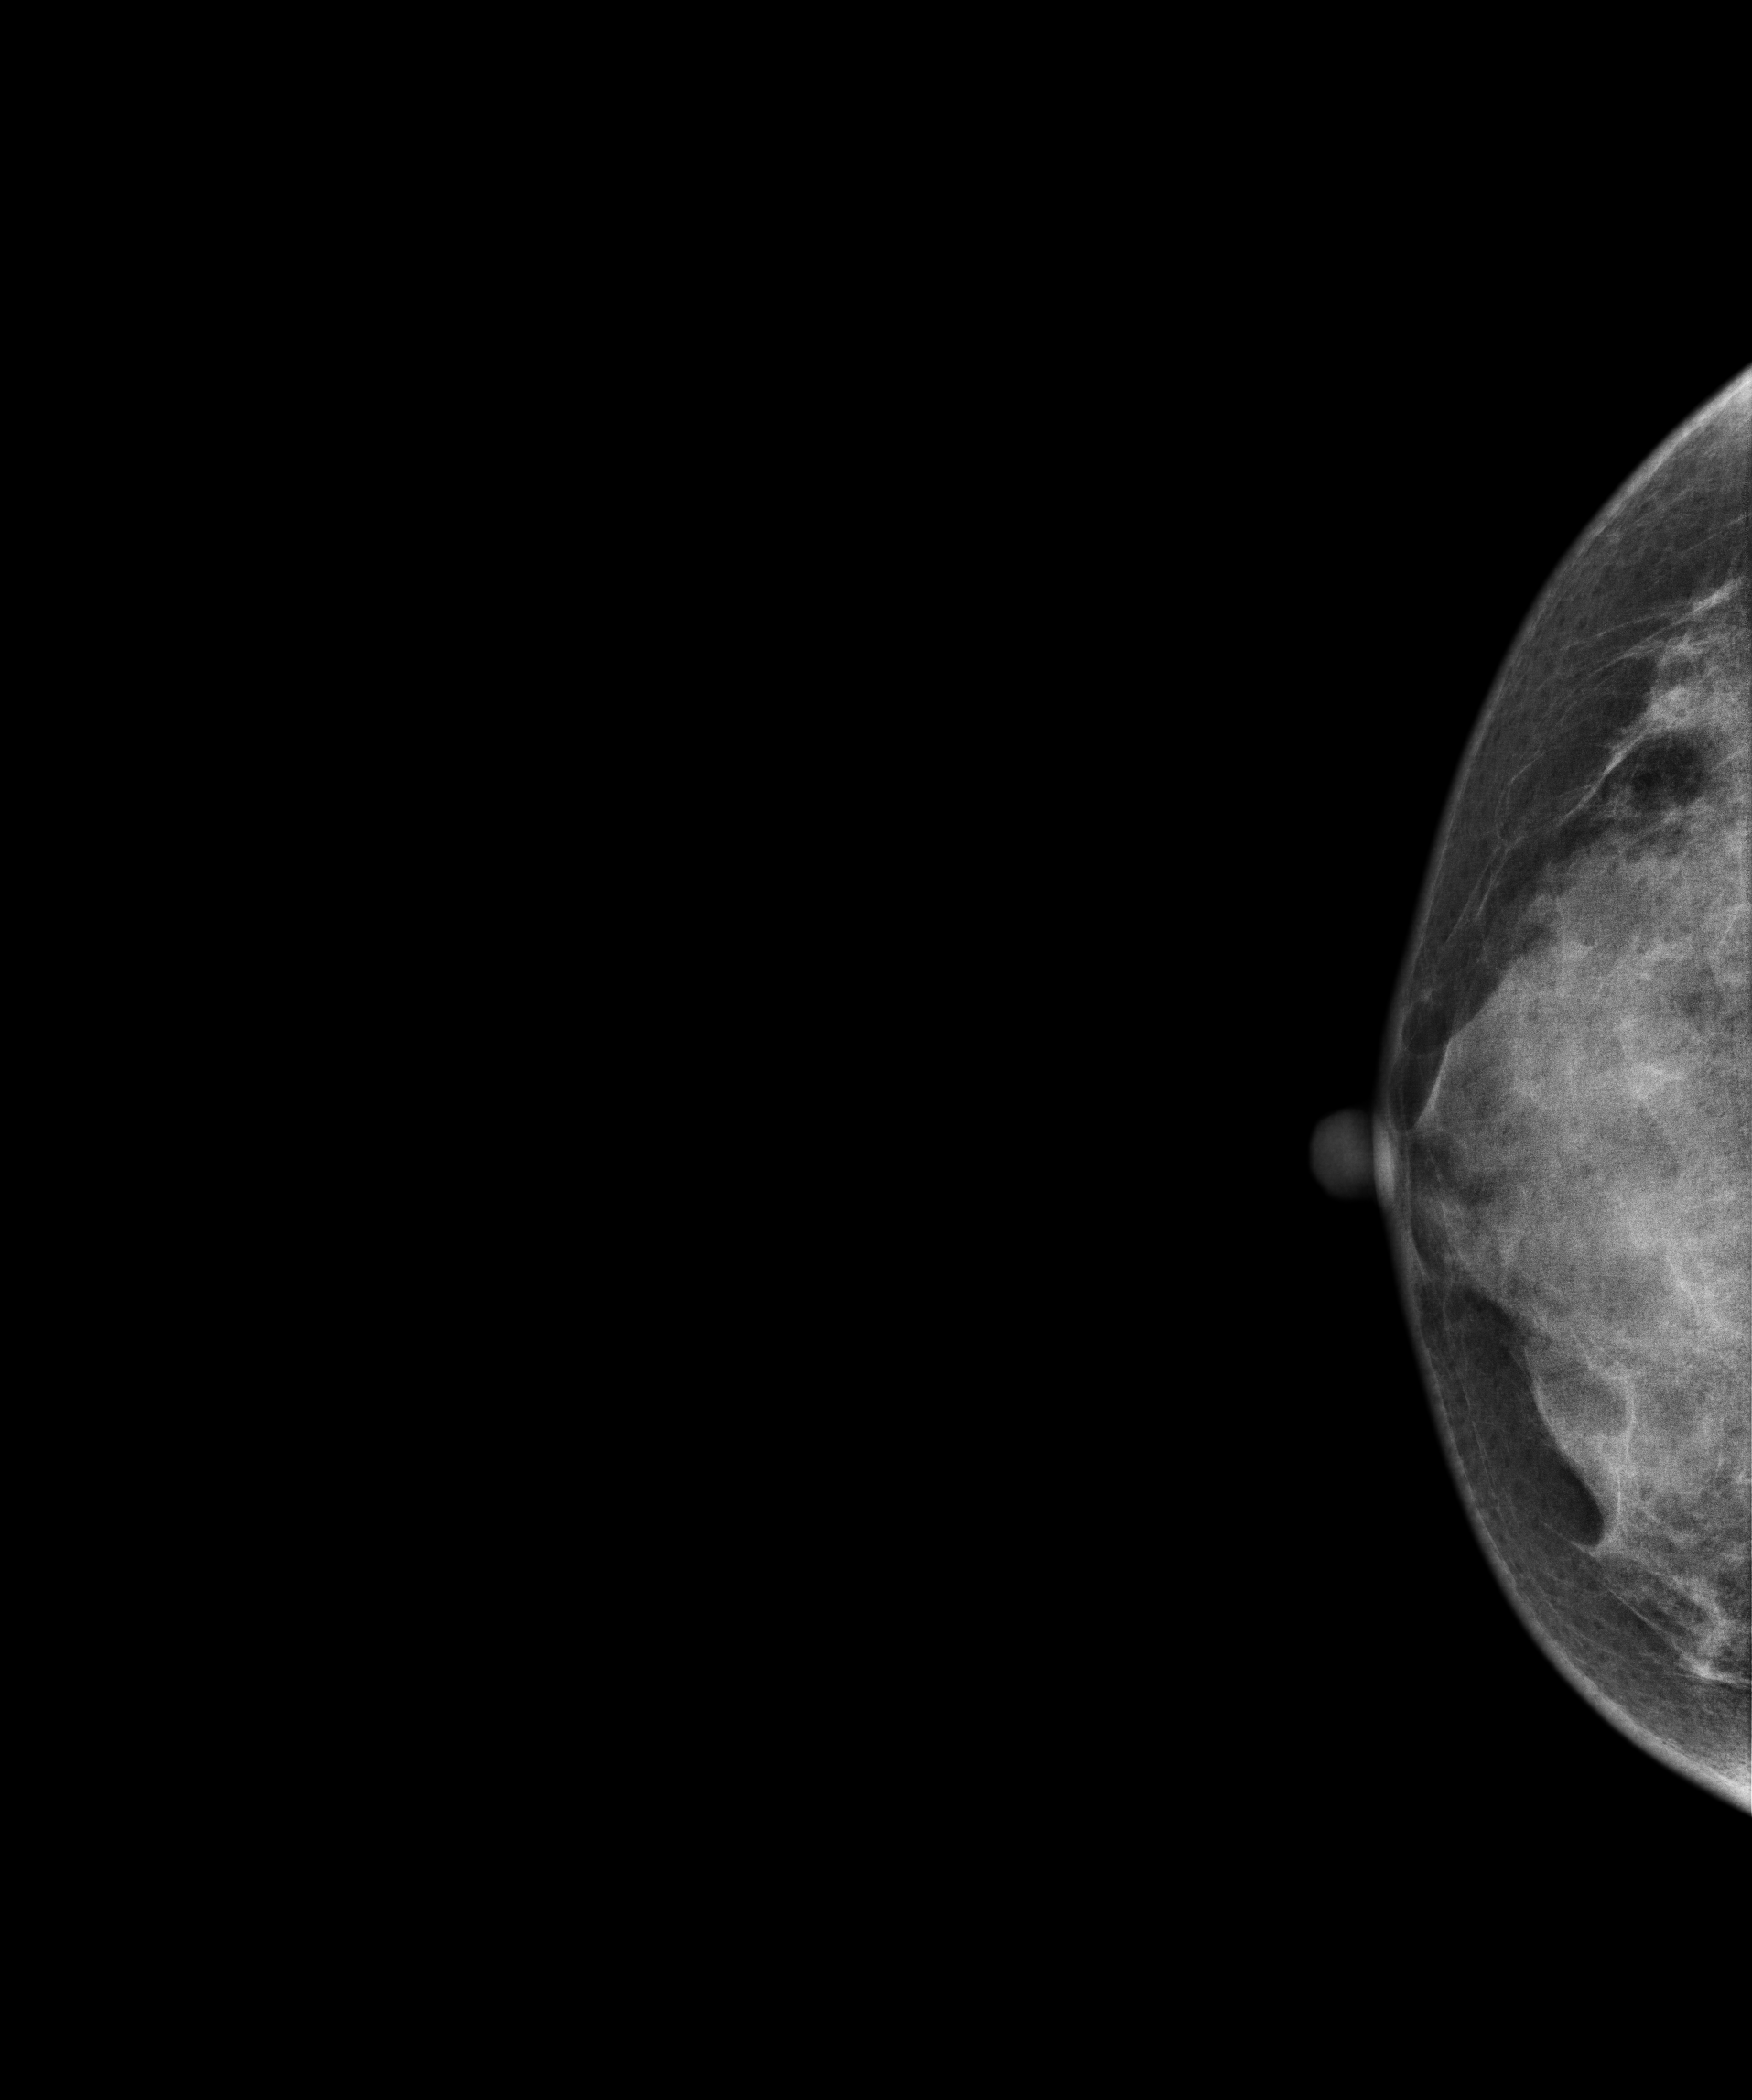
Mammogram, right breast, cranio-caudal view. 31-year-old patient.
Contralateral breast — no documented abnormality on this side.